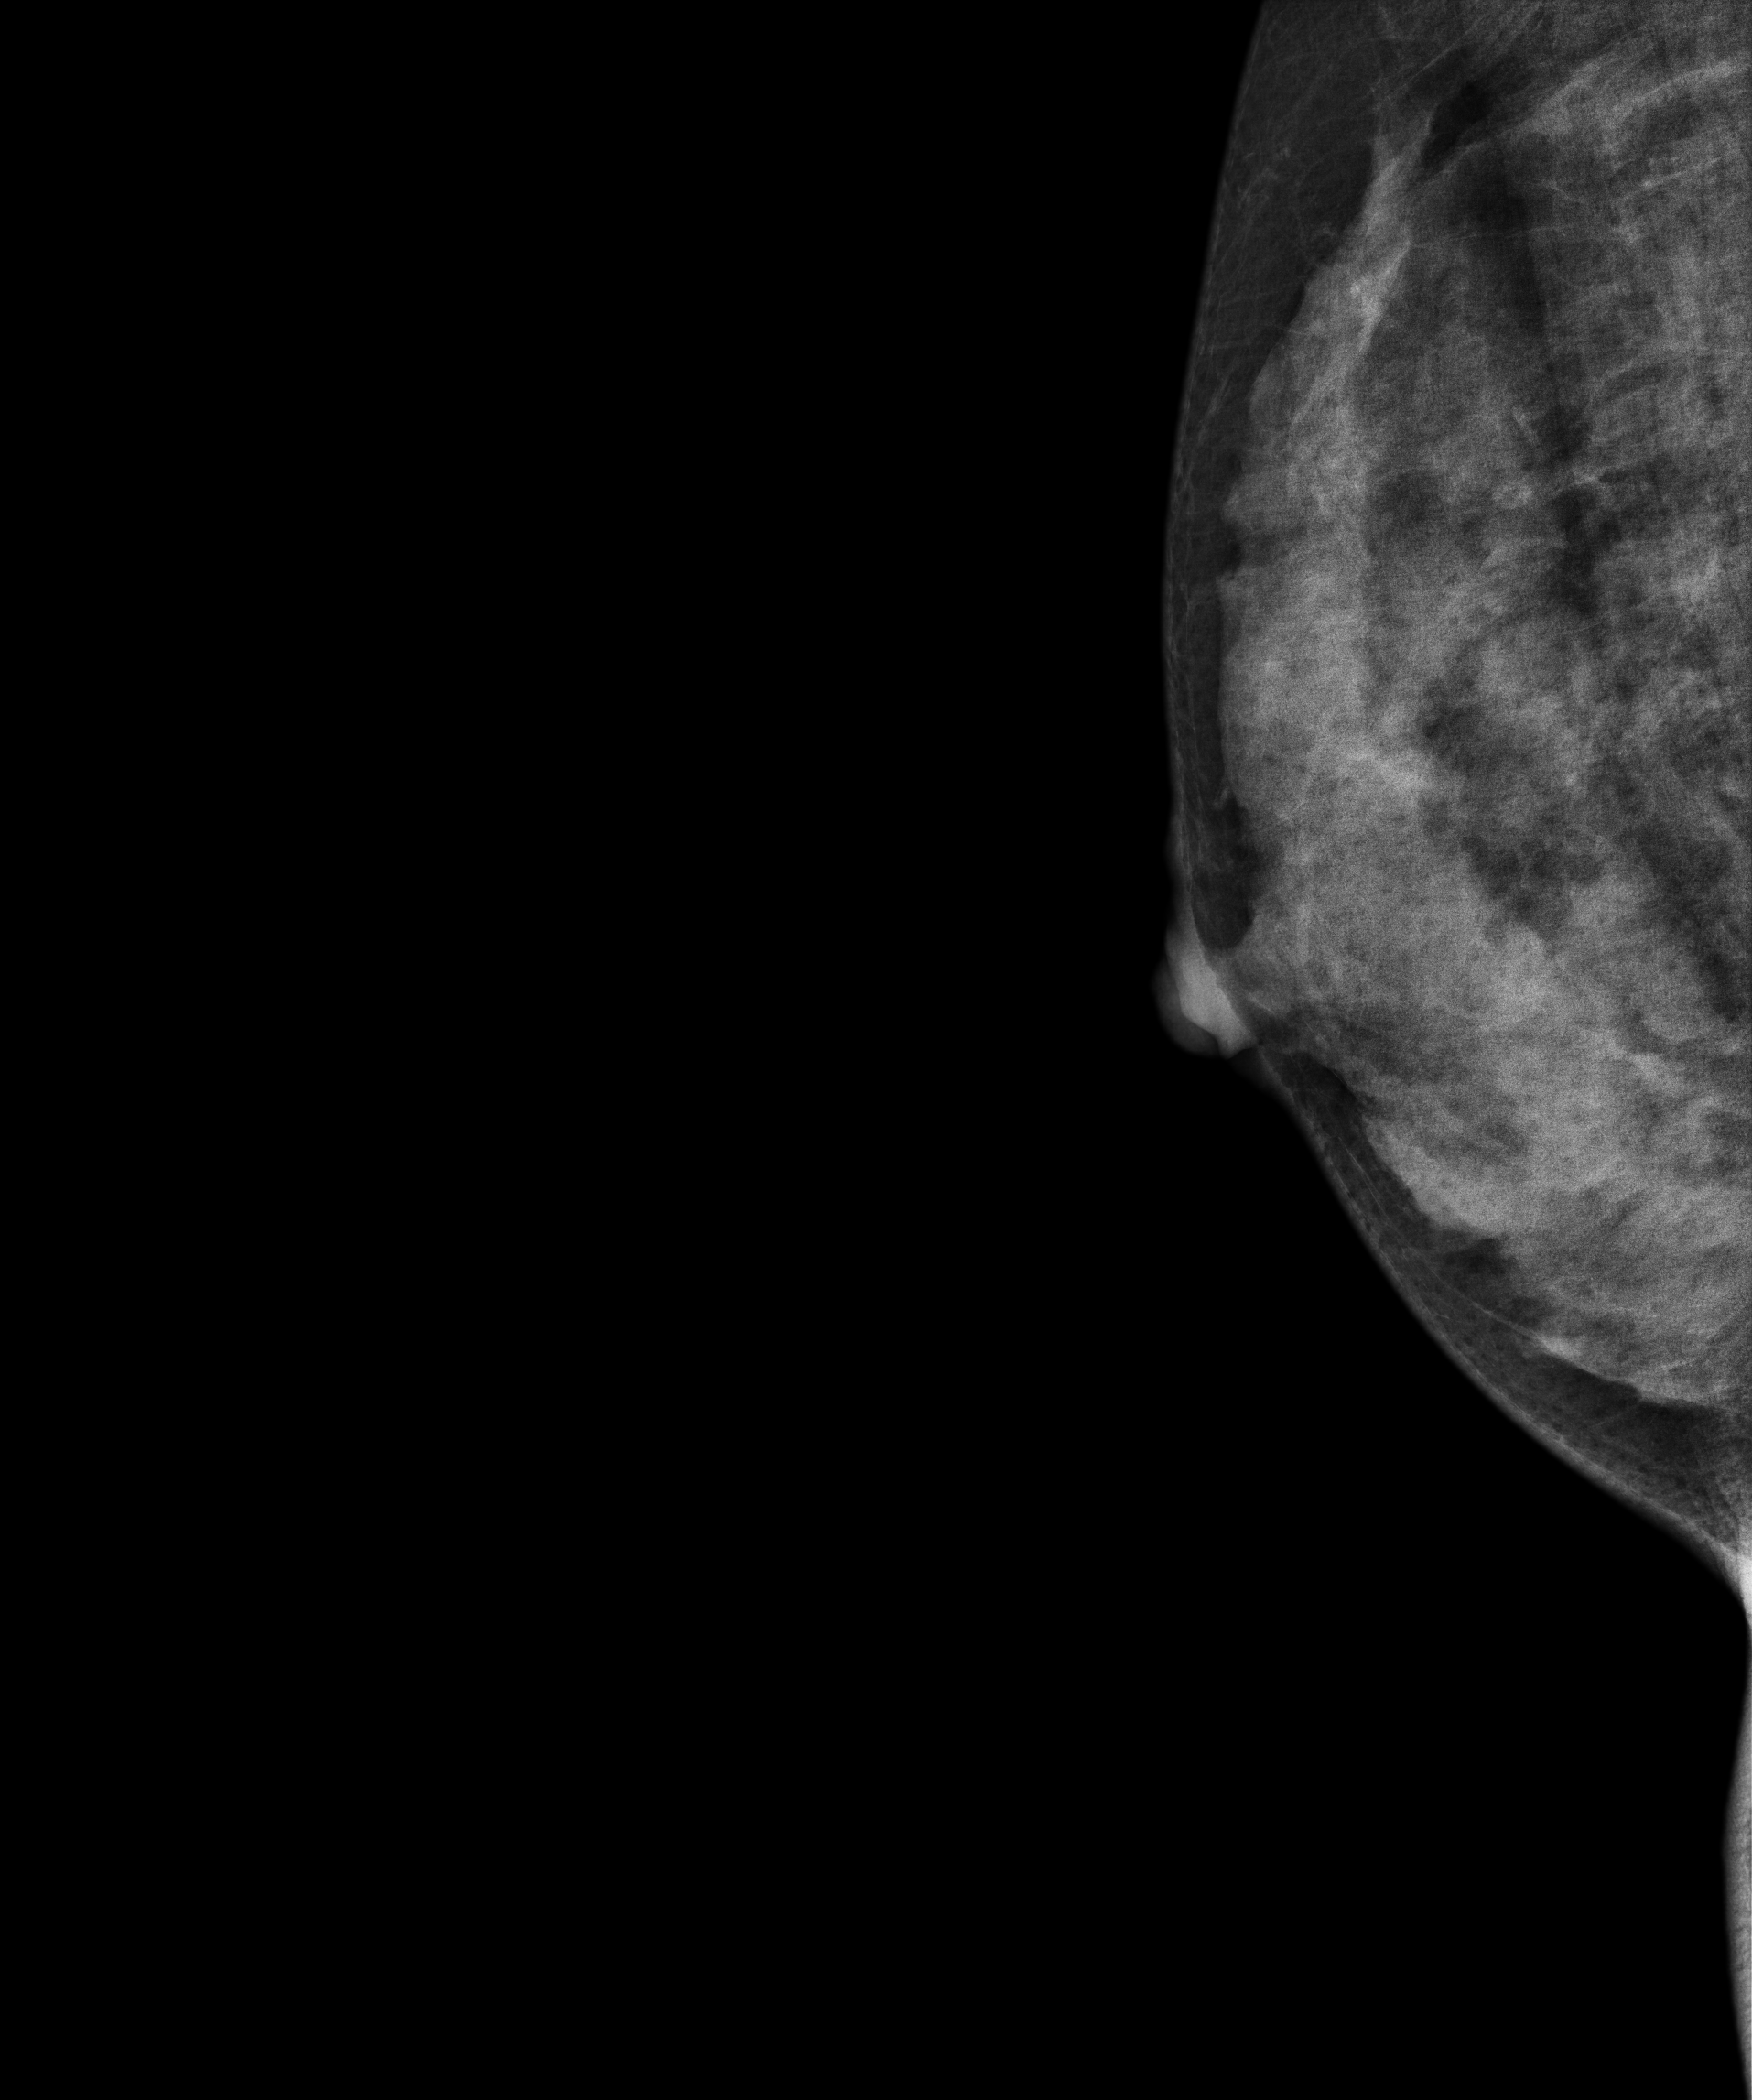
Mammogram, right breast, medio-lateral oblique view. Patient age 44.
Contralateral breast — no documented abnormality on this side.